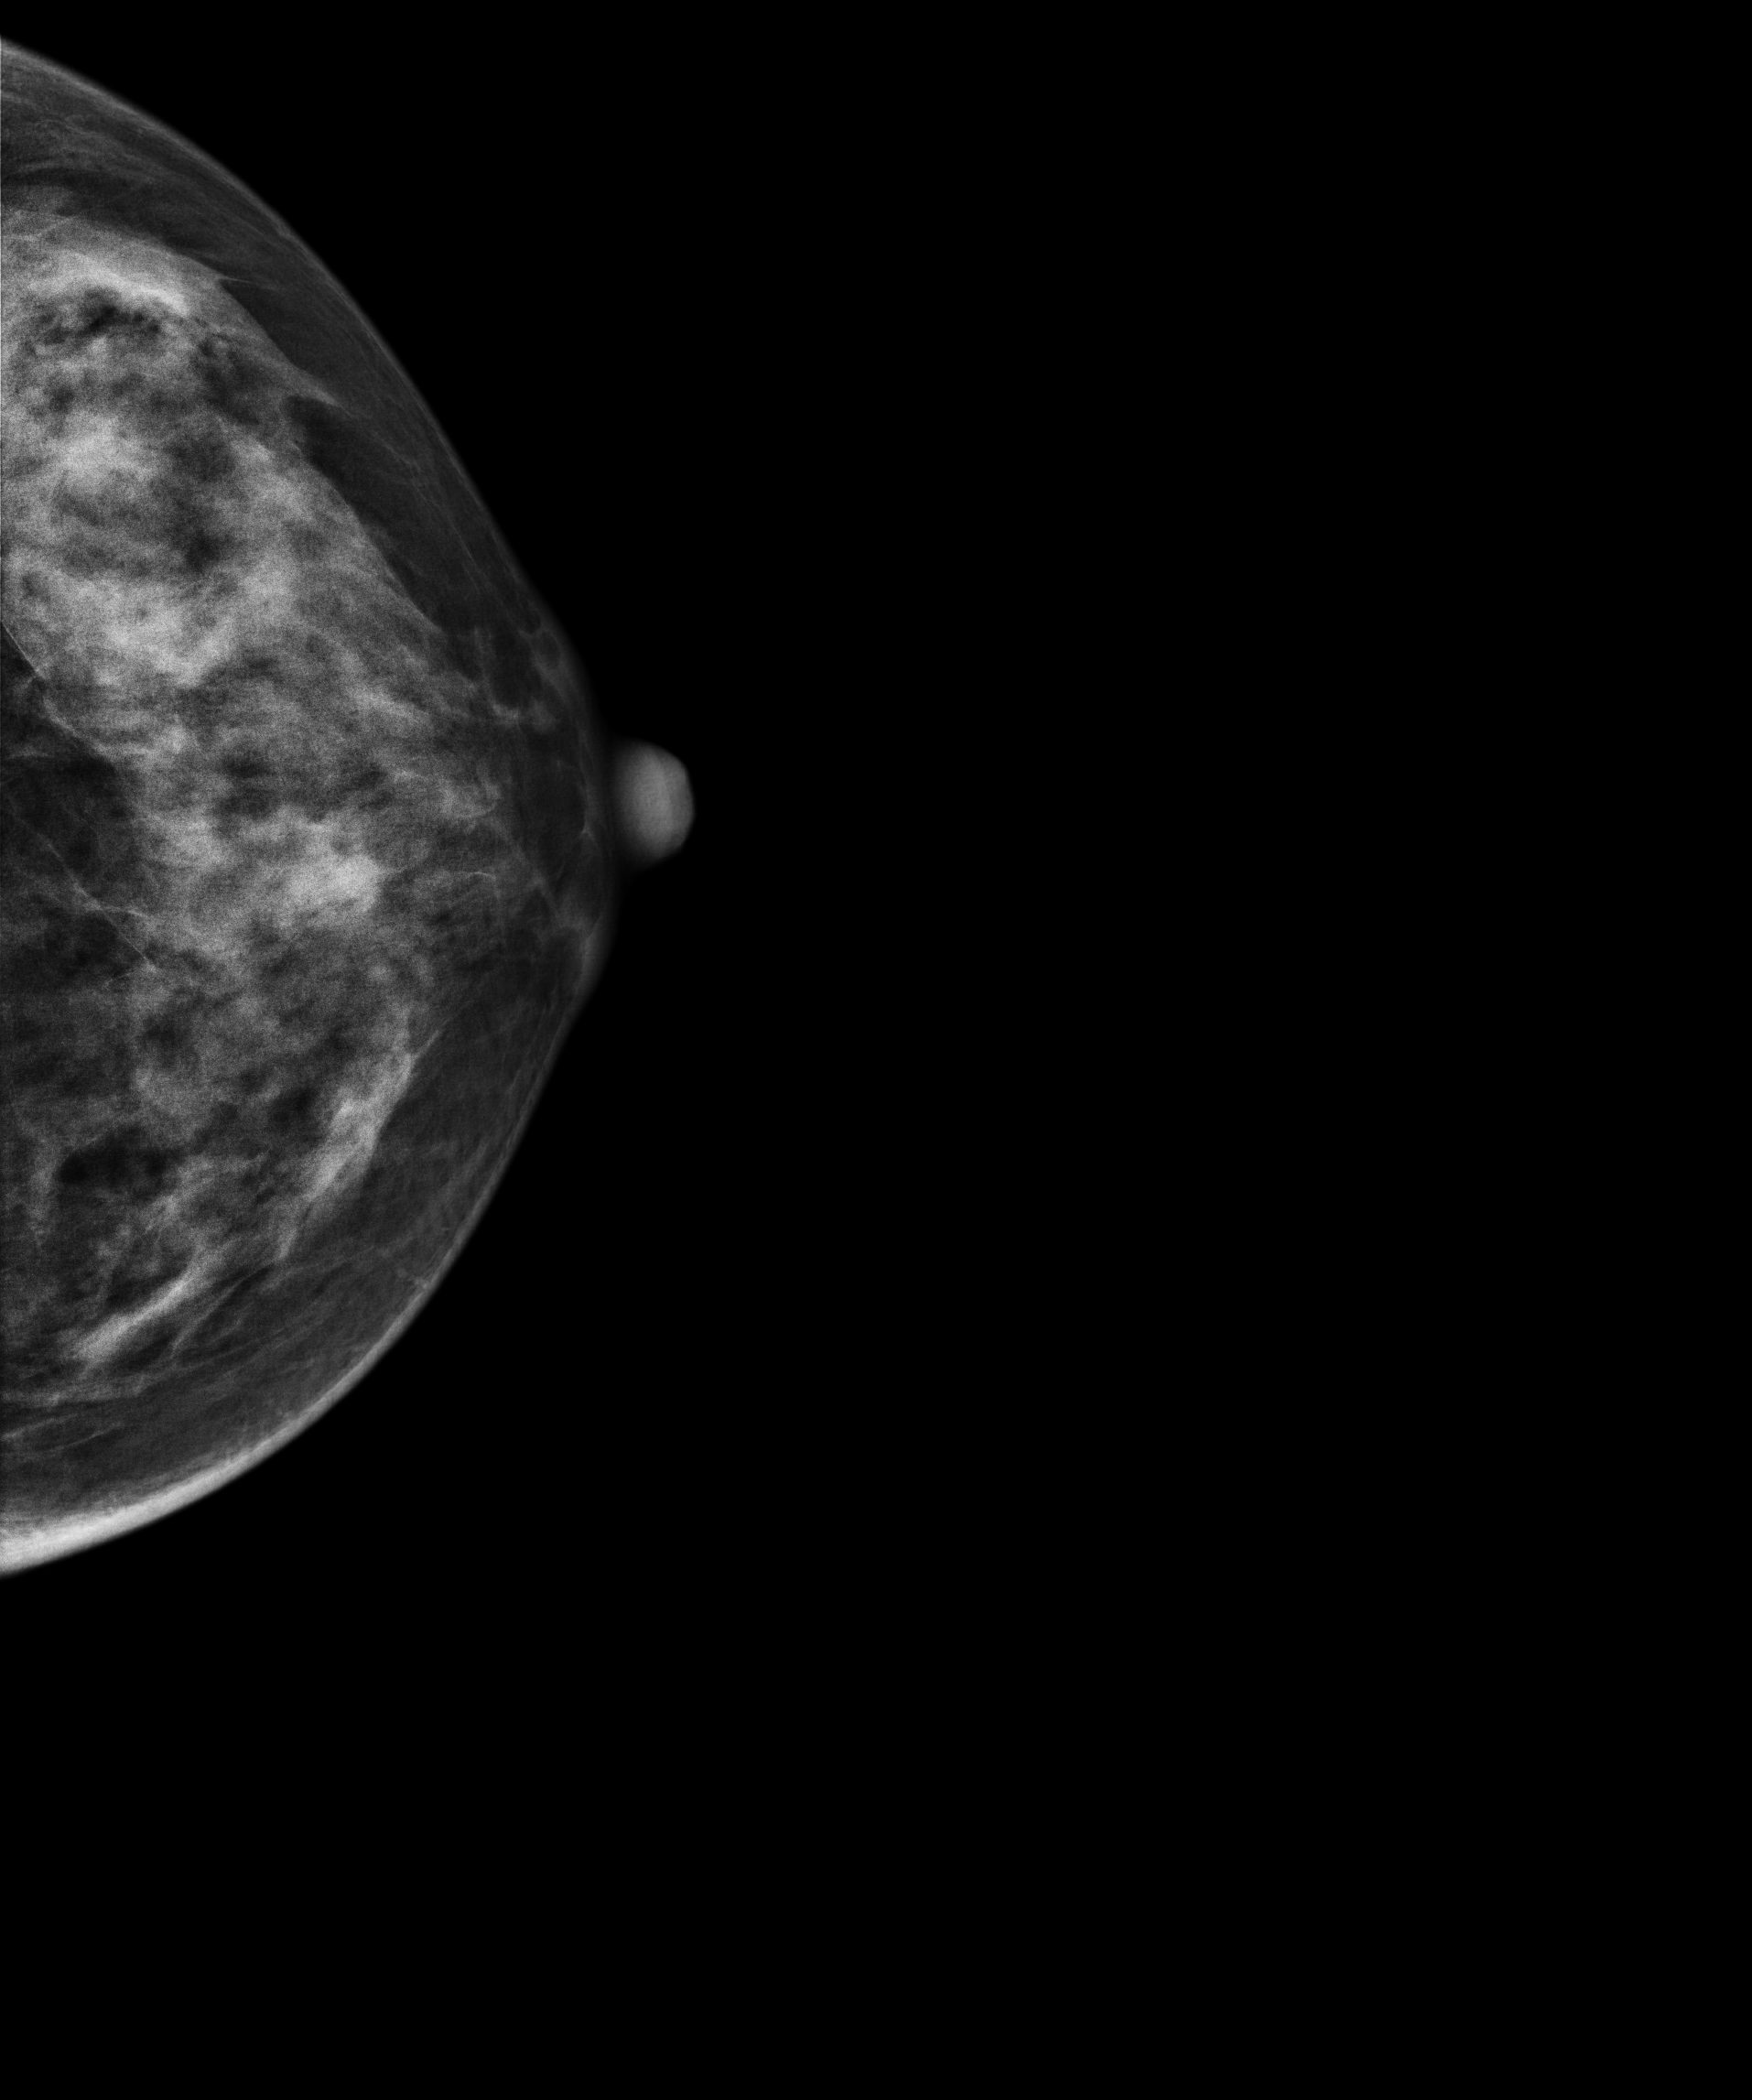
Cranio-caudal mammogram of the left breast. 48 y/o patient.
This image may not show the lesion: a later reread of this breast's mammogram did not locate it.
This breast has a mass, pathology-confirmed malignant.